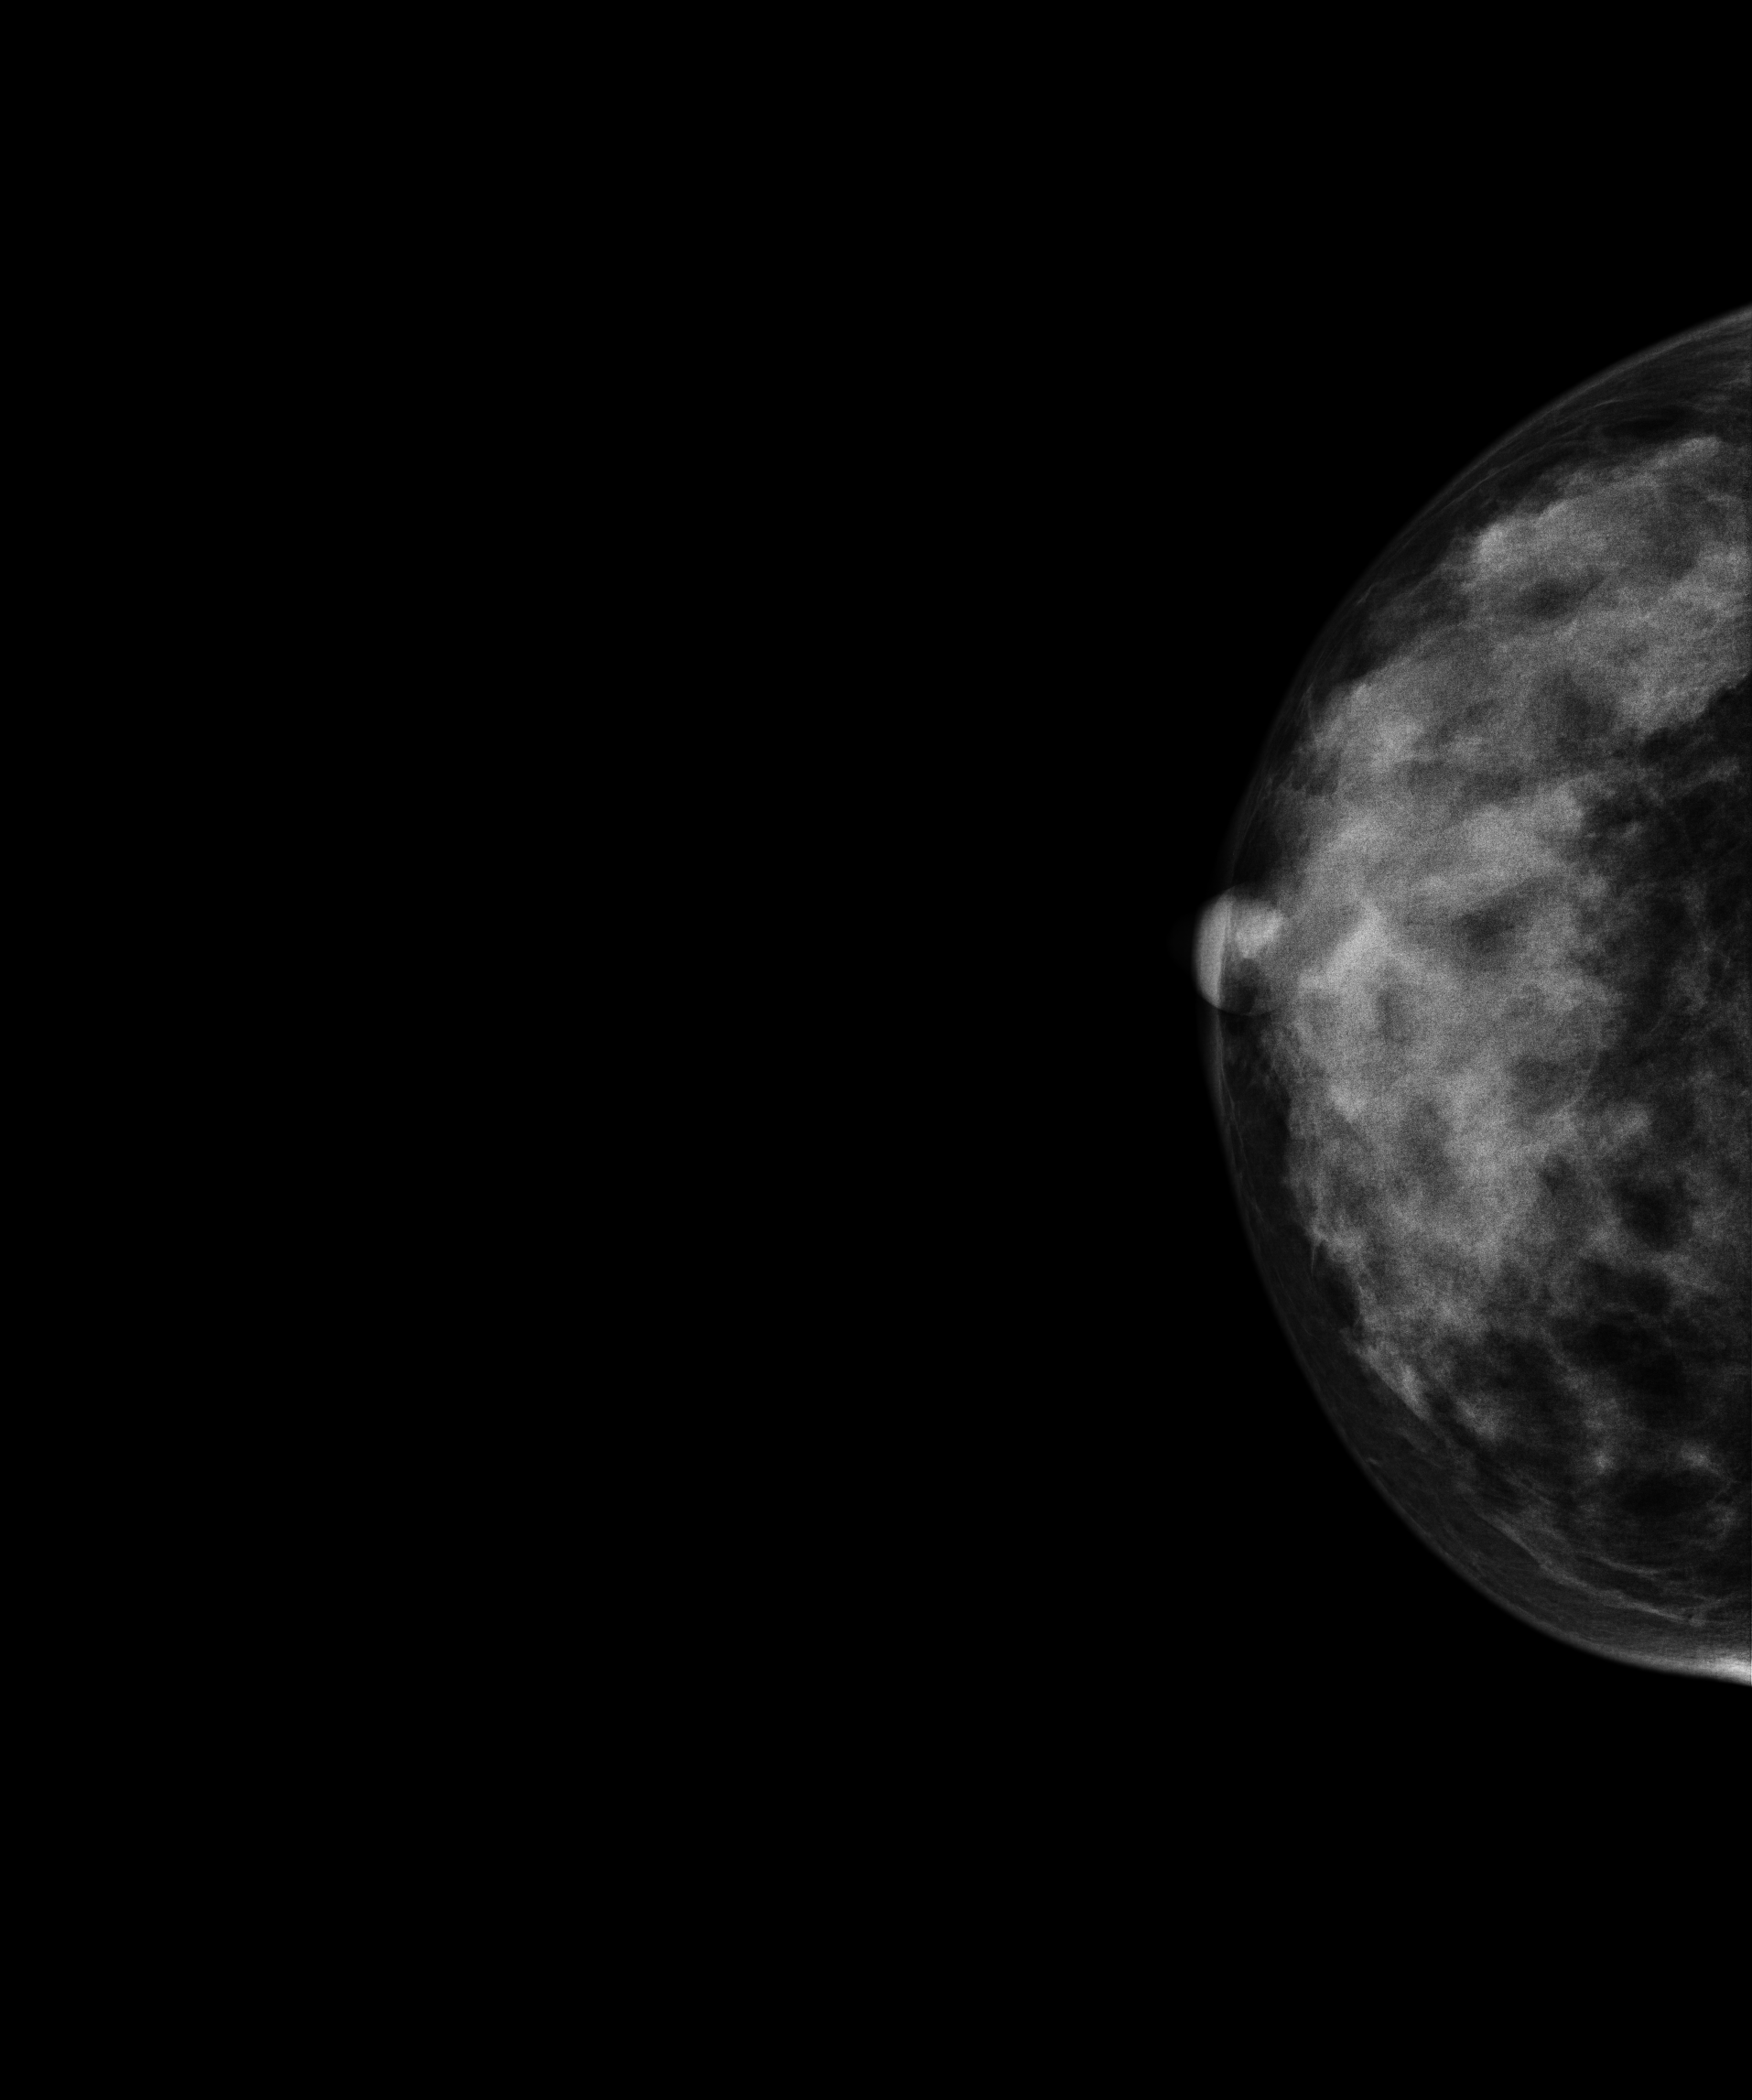
Mammogram, right breast, CC view. 37-year-old patient.
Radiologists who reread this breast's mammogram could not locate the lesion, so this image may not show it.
This breast has a mass, histologically confirmed benign.